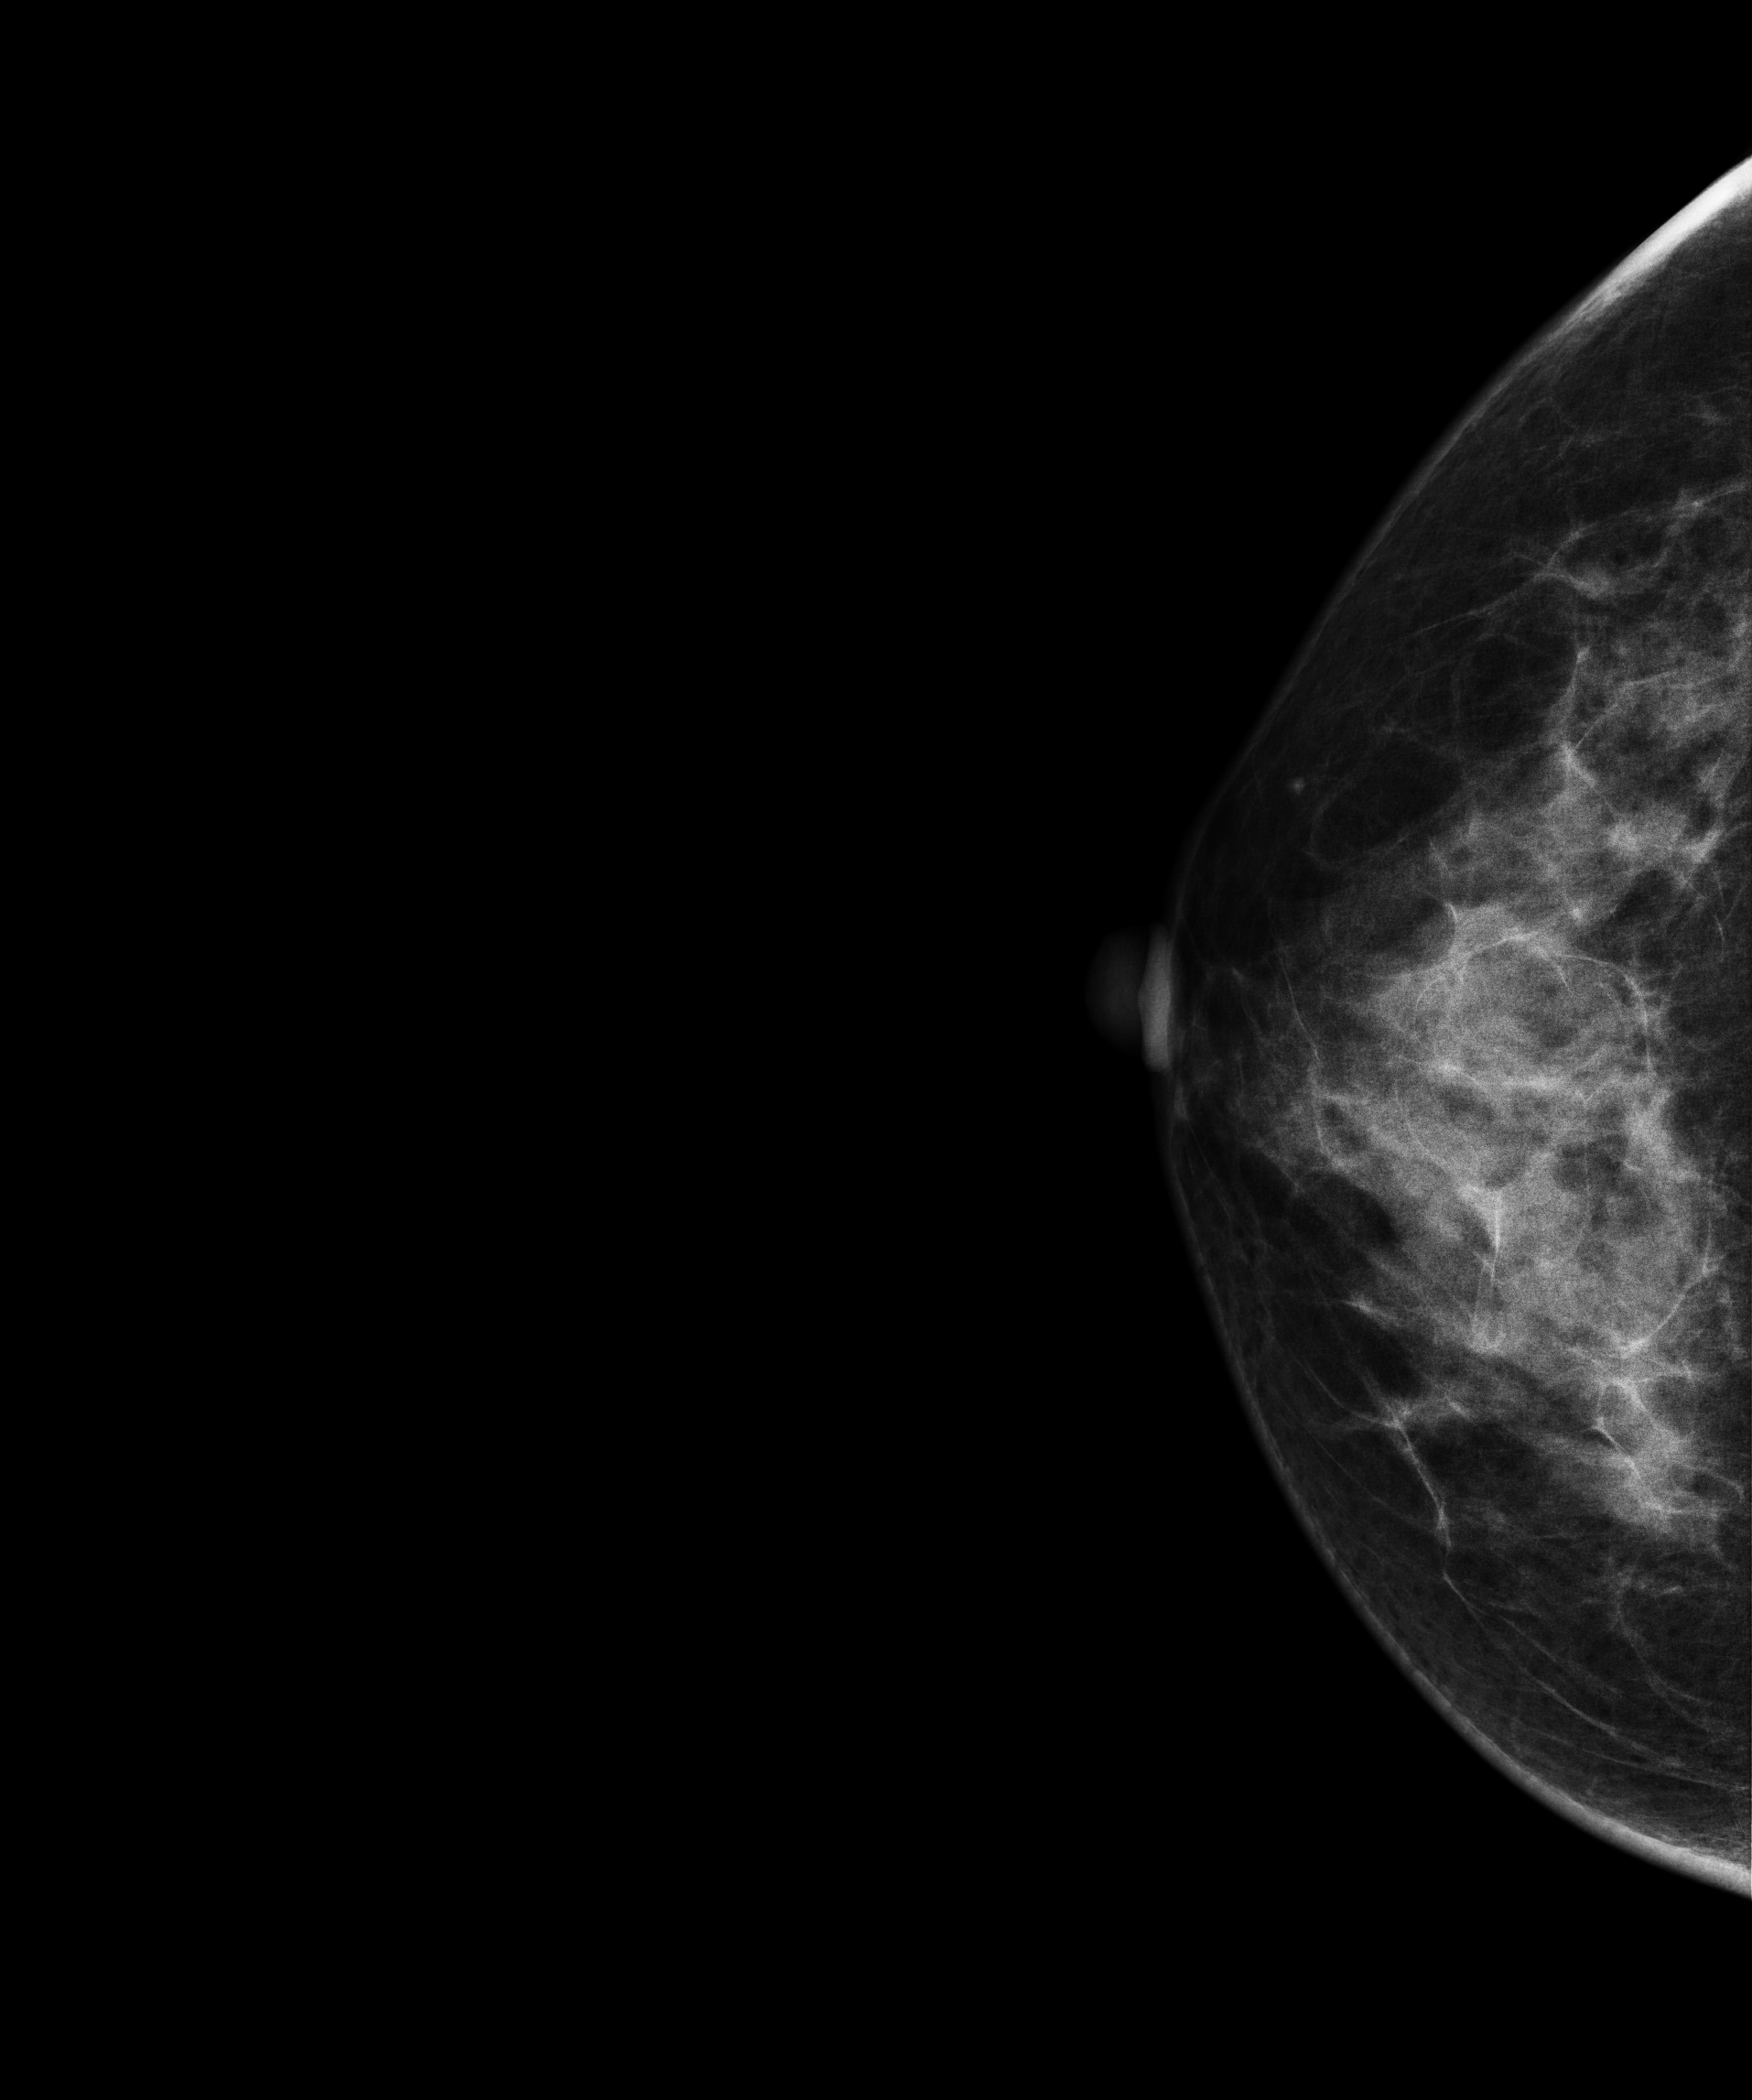
Right-breast mammogram, CC. 44-year-old patient.
Contralateral breast — no documented abnormality on this side.